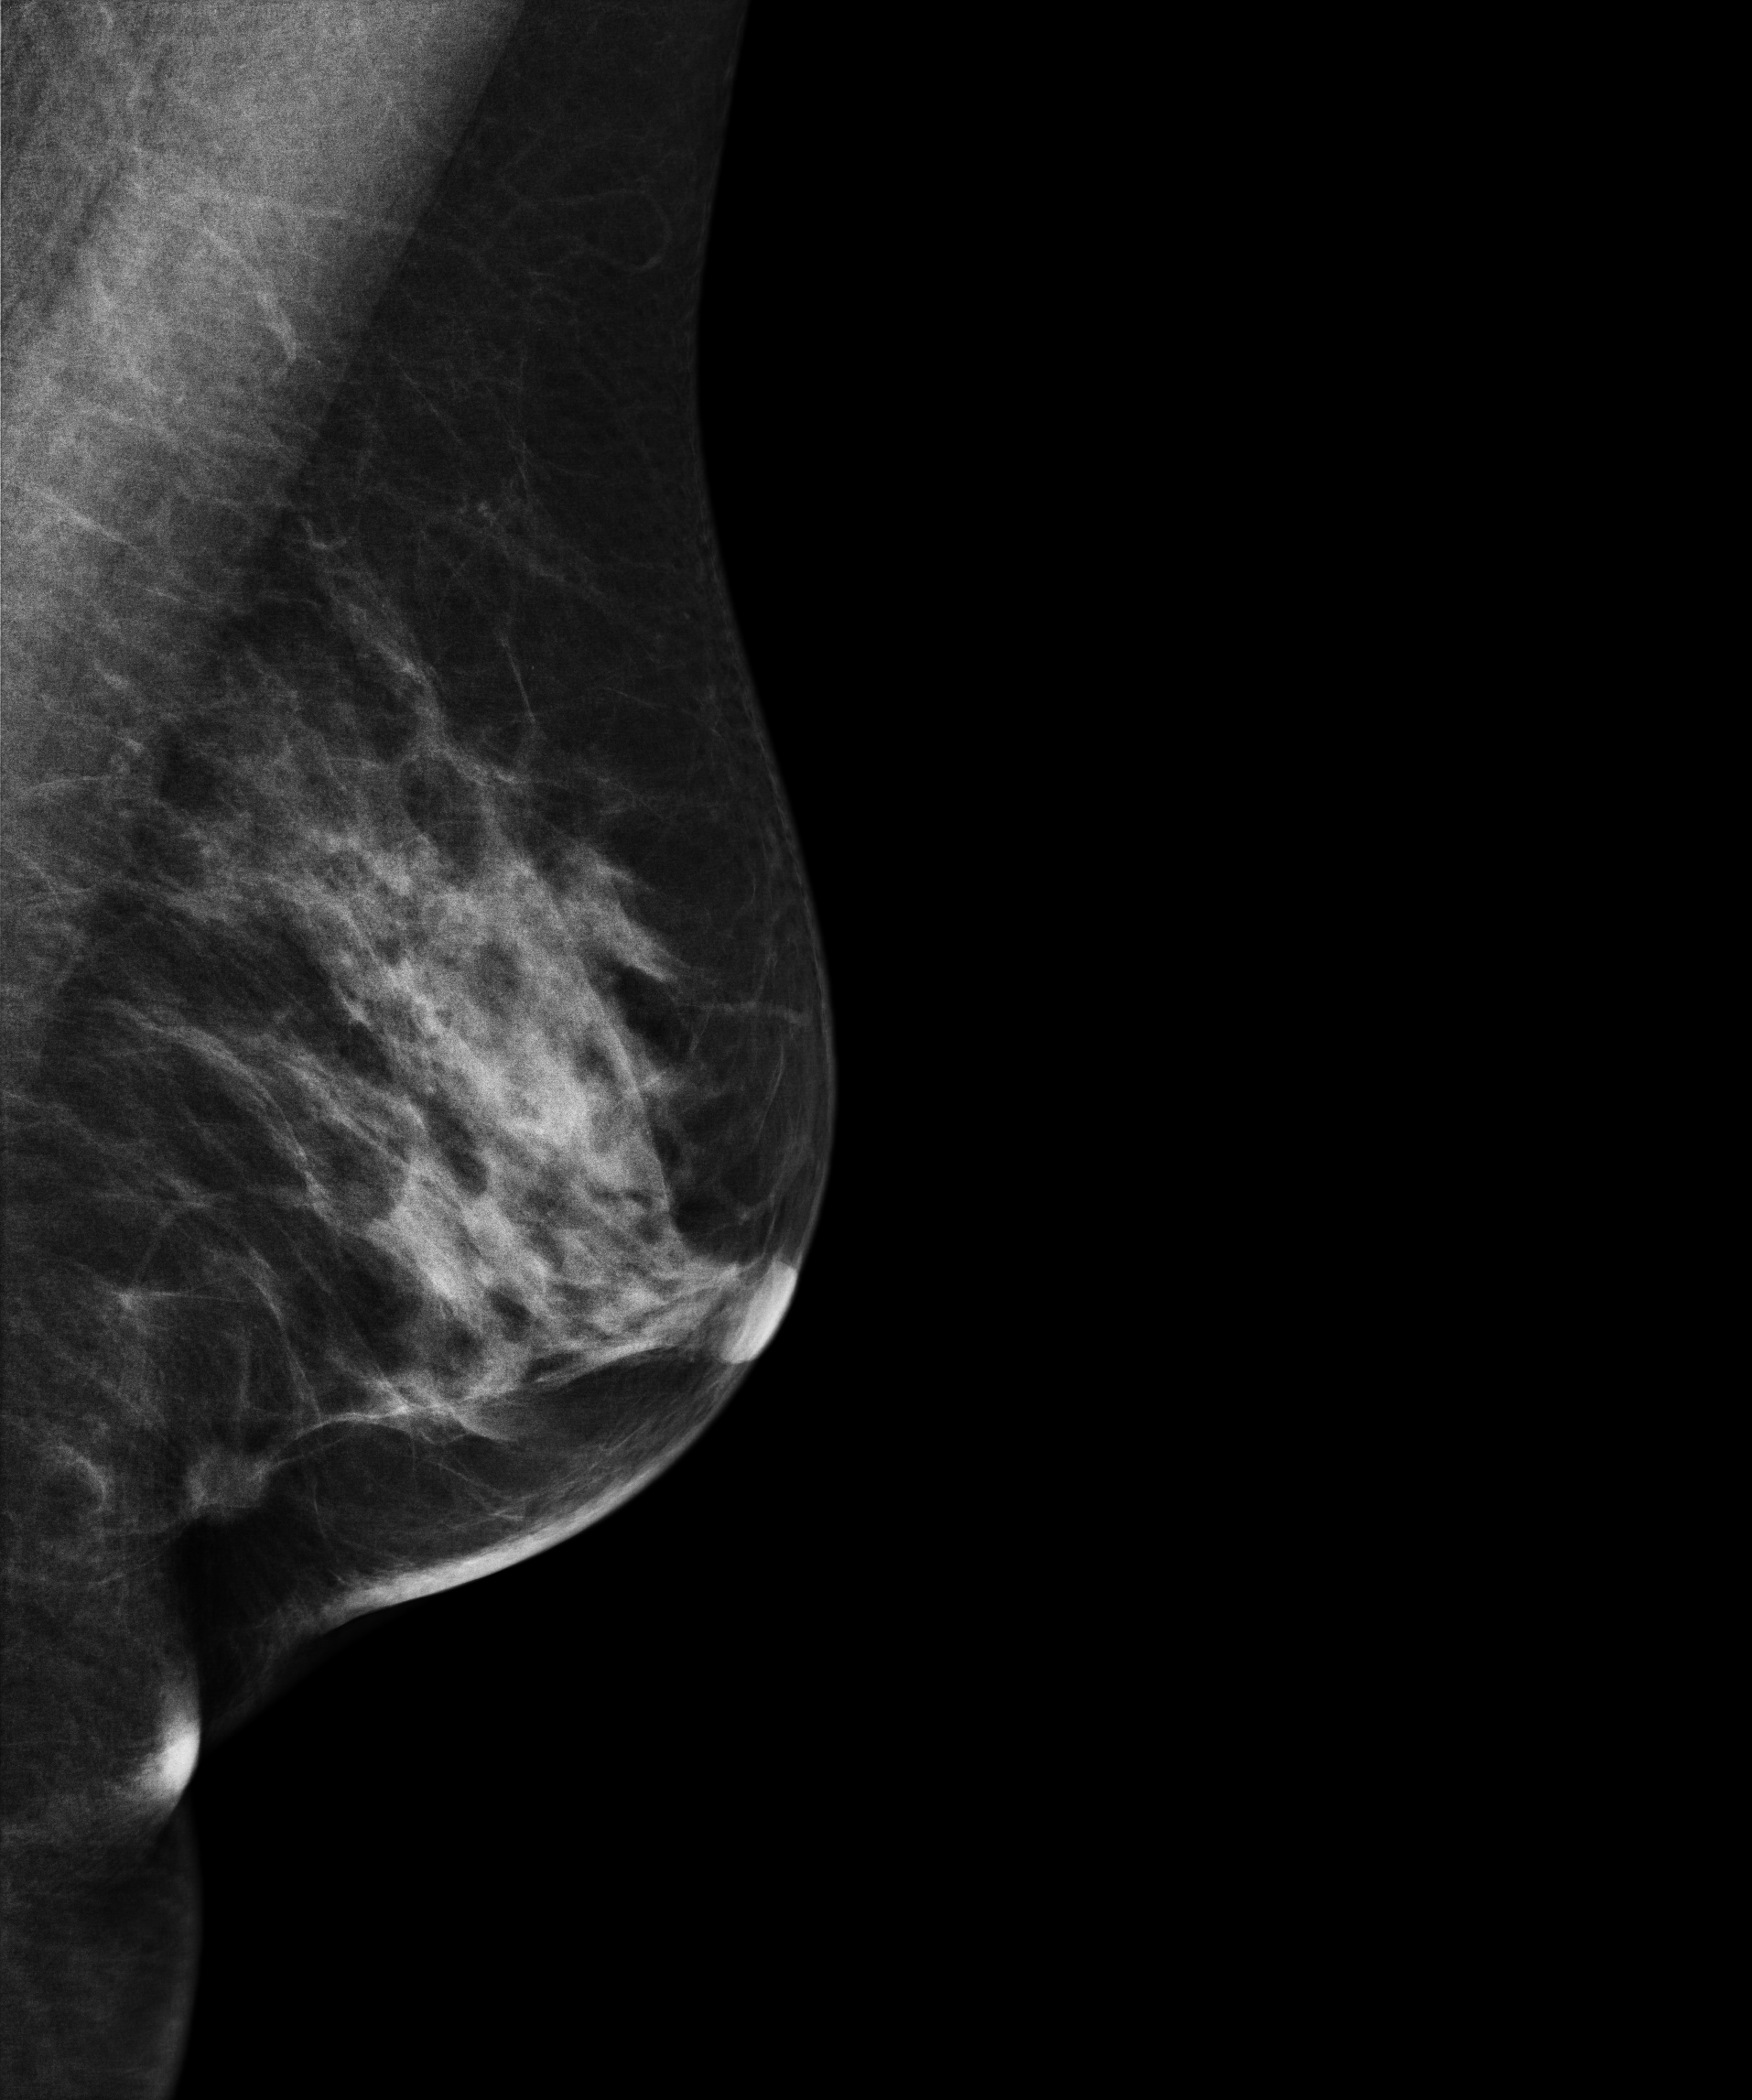
Mammogram — left medio-lateral oblique. Patient age 55.
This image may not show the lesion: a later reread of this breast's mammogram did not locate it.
This breast has a mass, biopsy-proven malignant. Molecular subtype: luminal B.